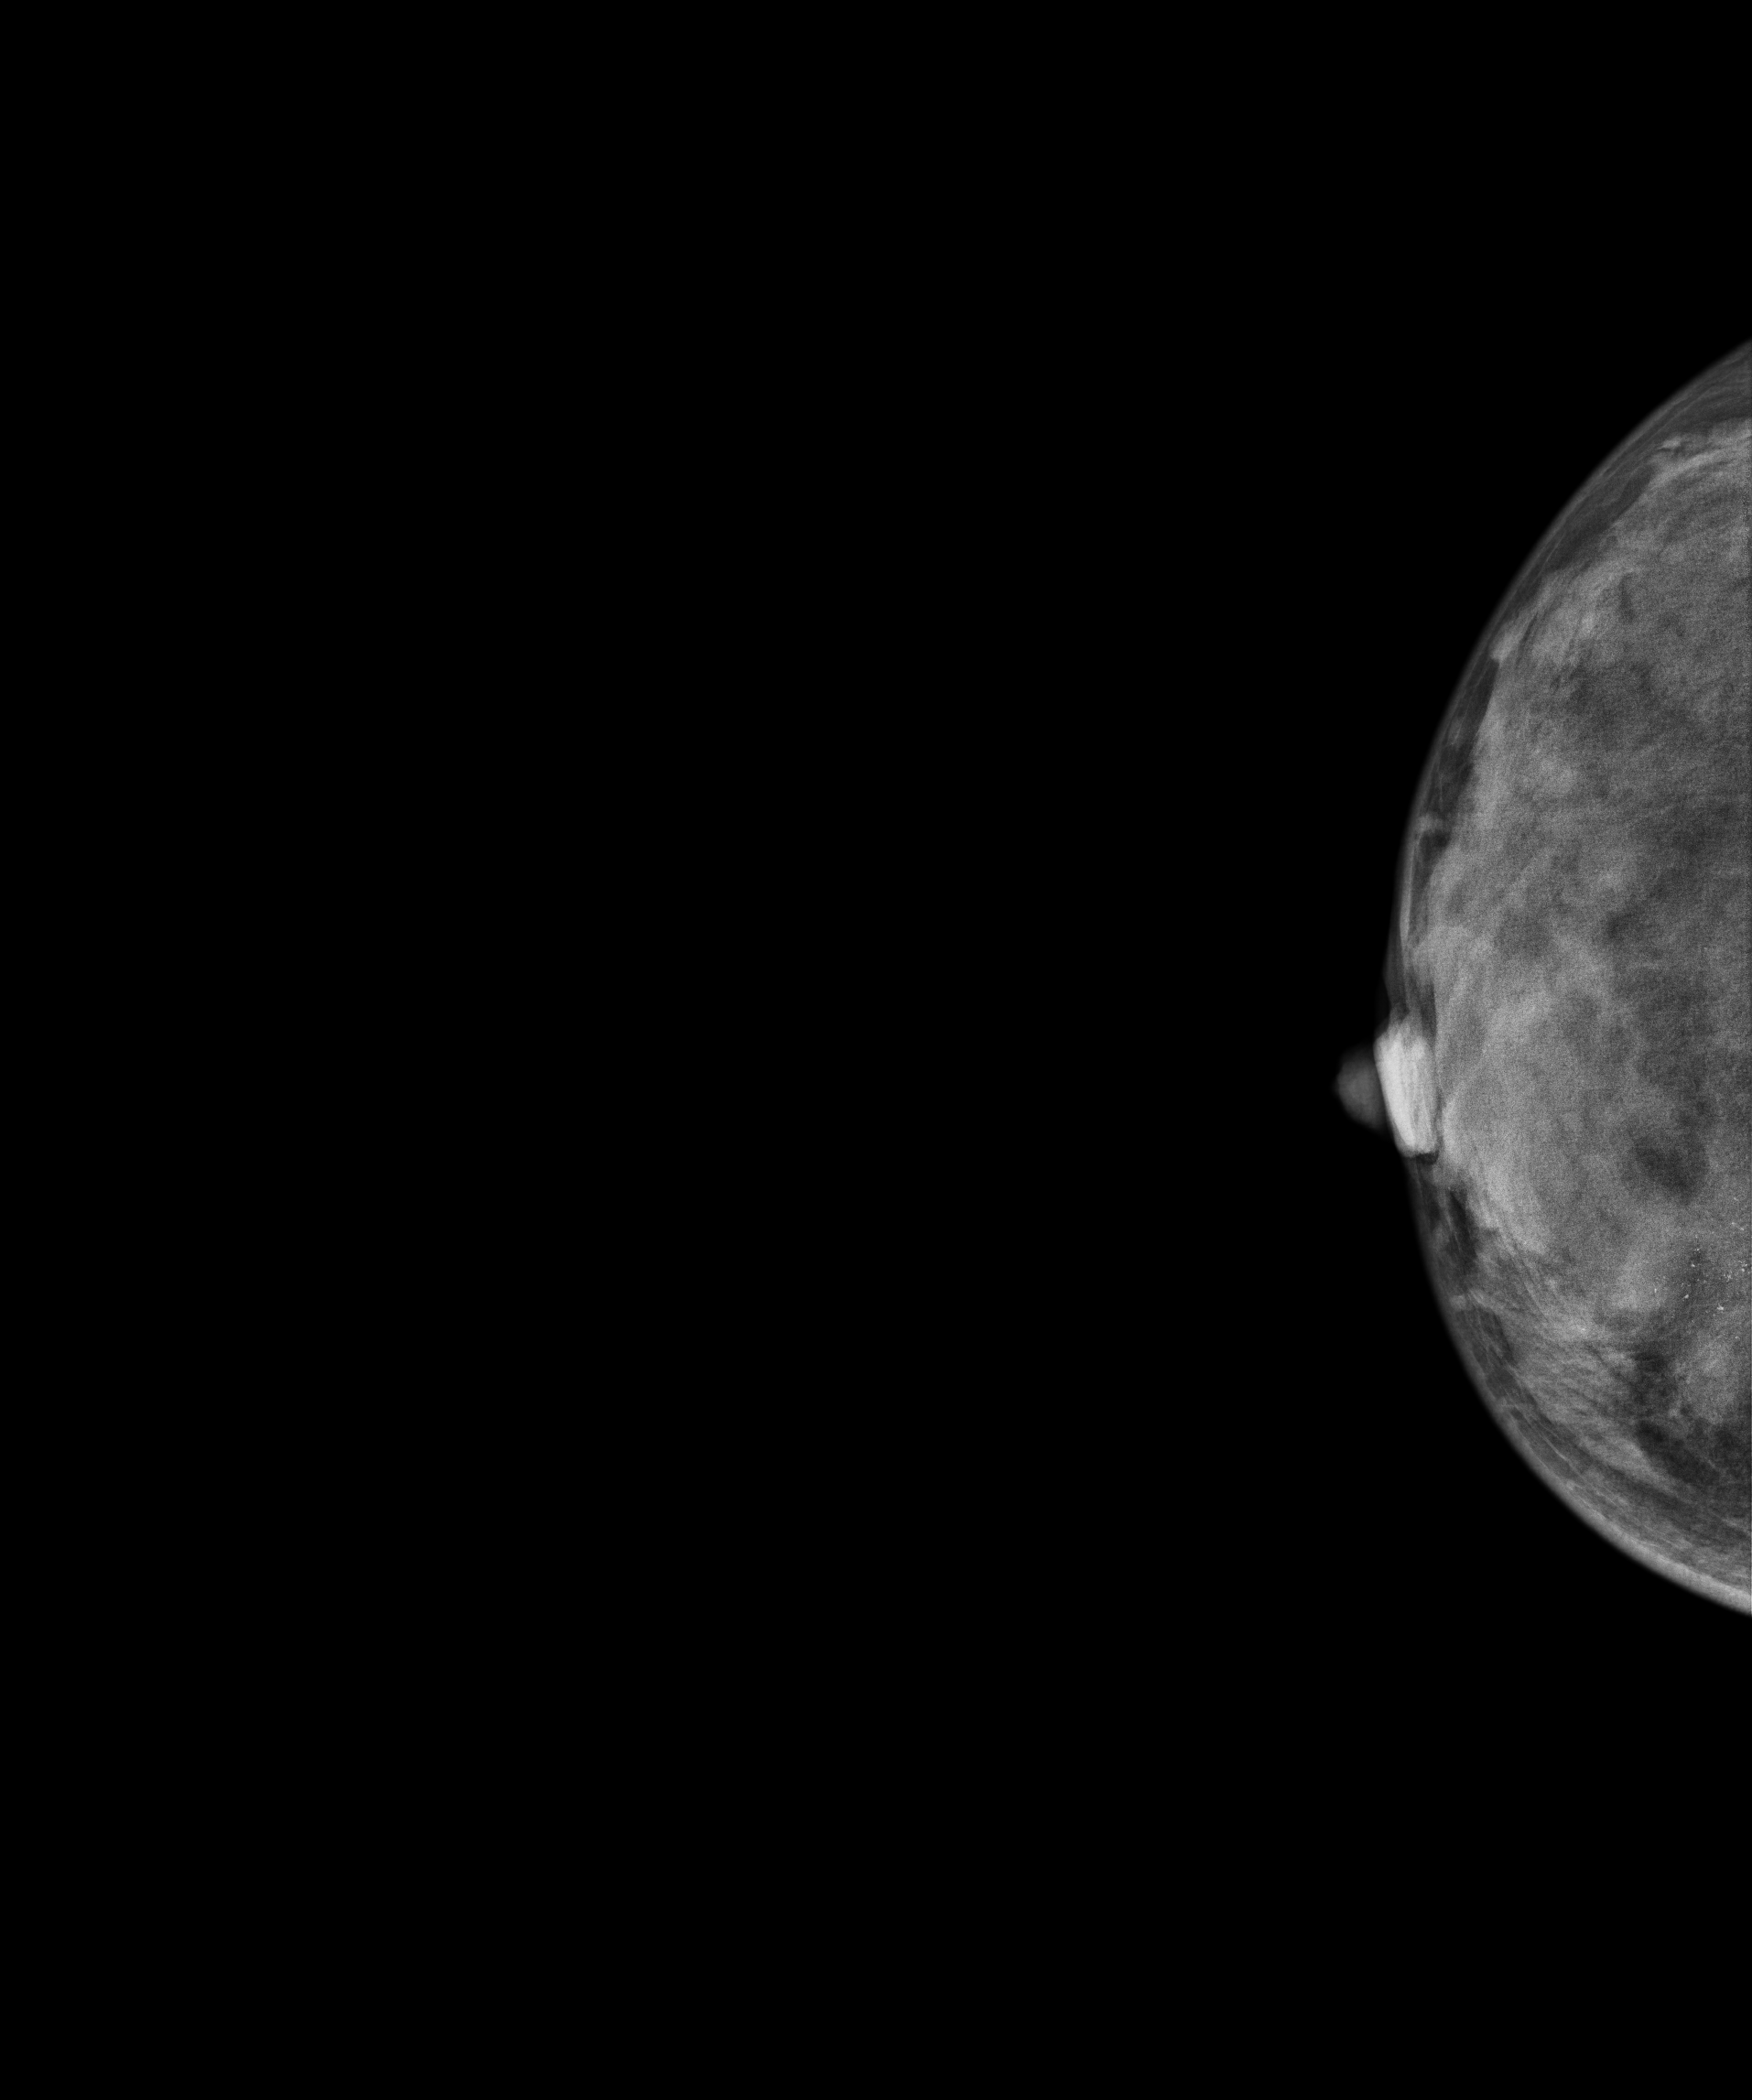
Digital mammography. Right breast, CC projection. 43 y/o patient.
This breast has calcifications, pathology-confirmed malignant.